Mammogram — right cranio-caudal. 66-year-old patient.
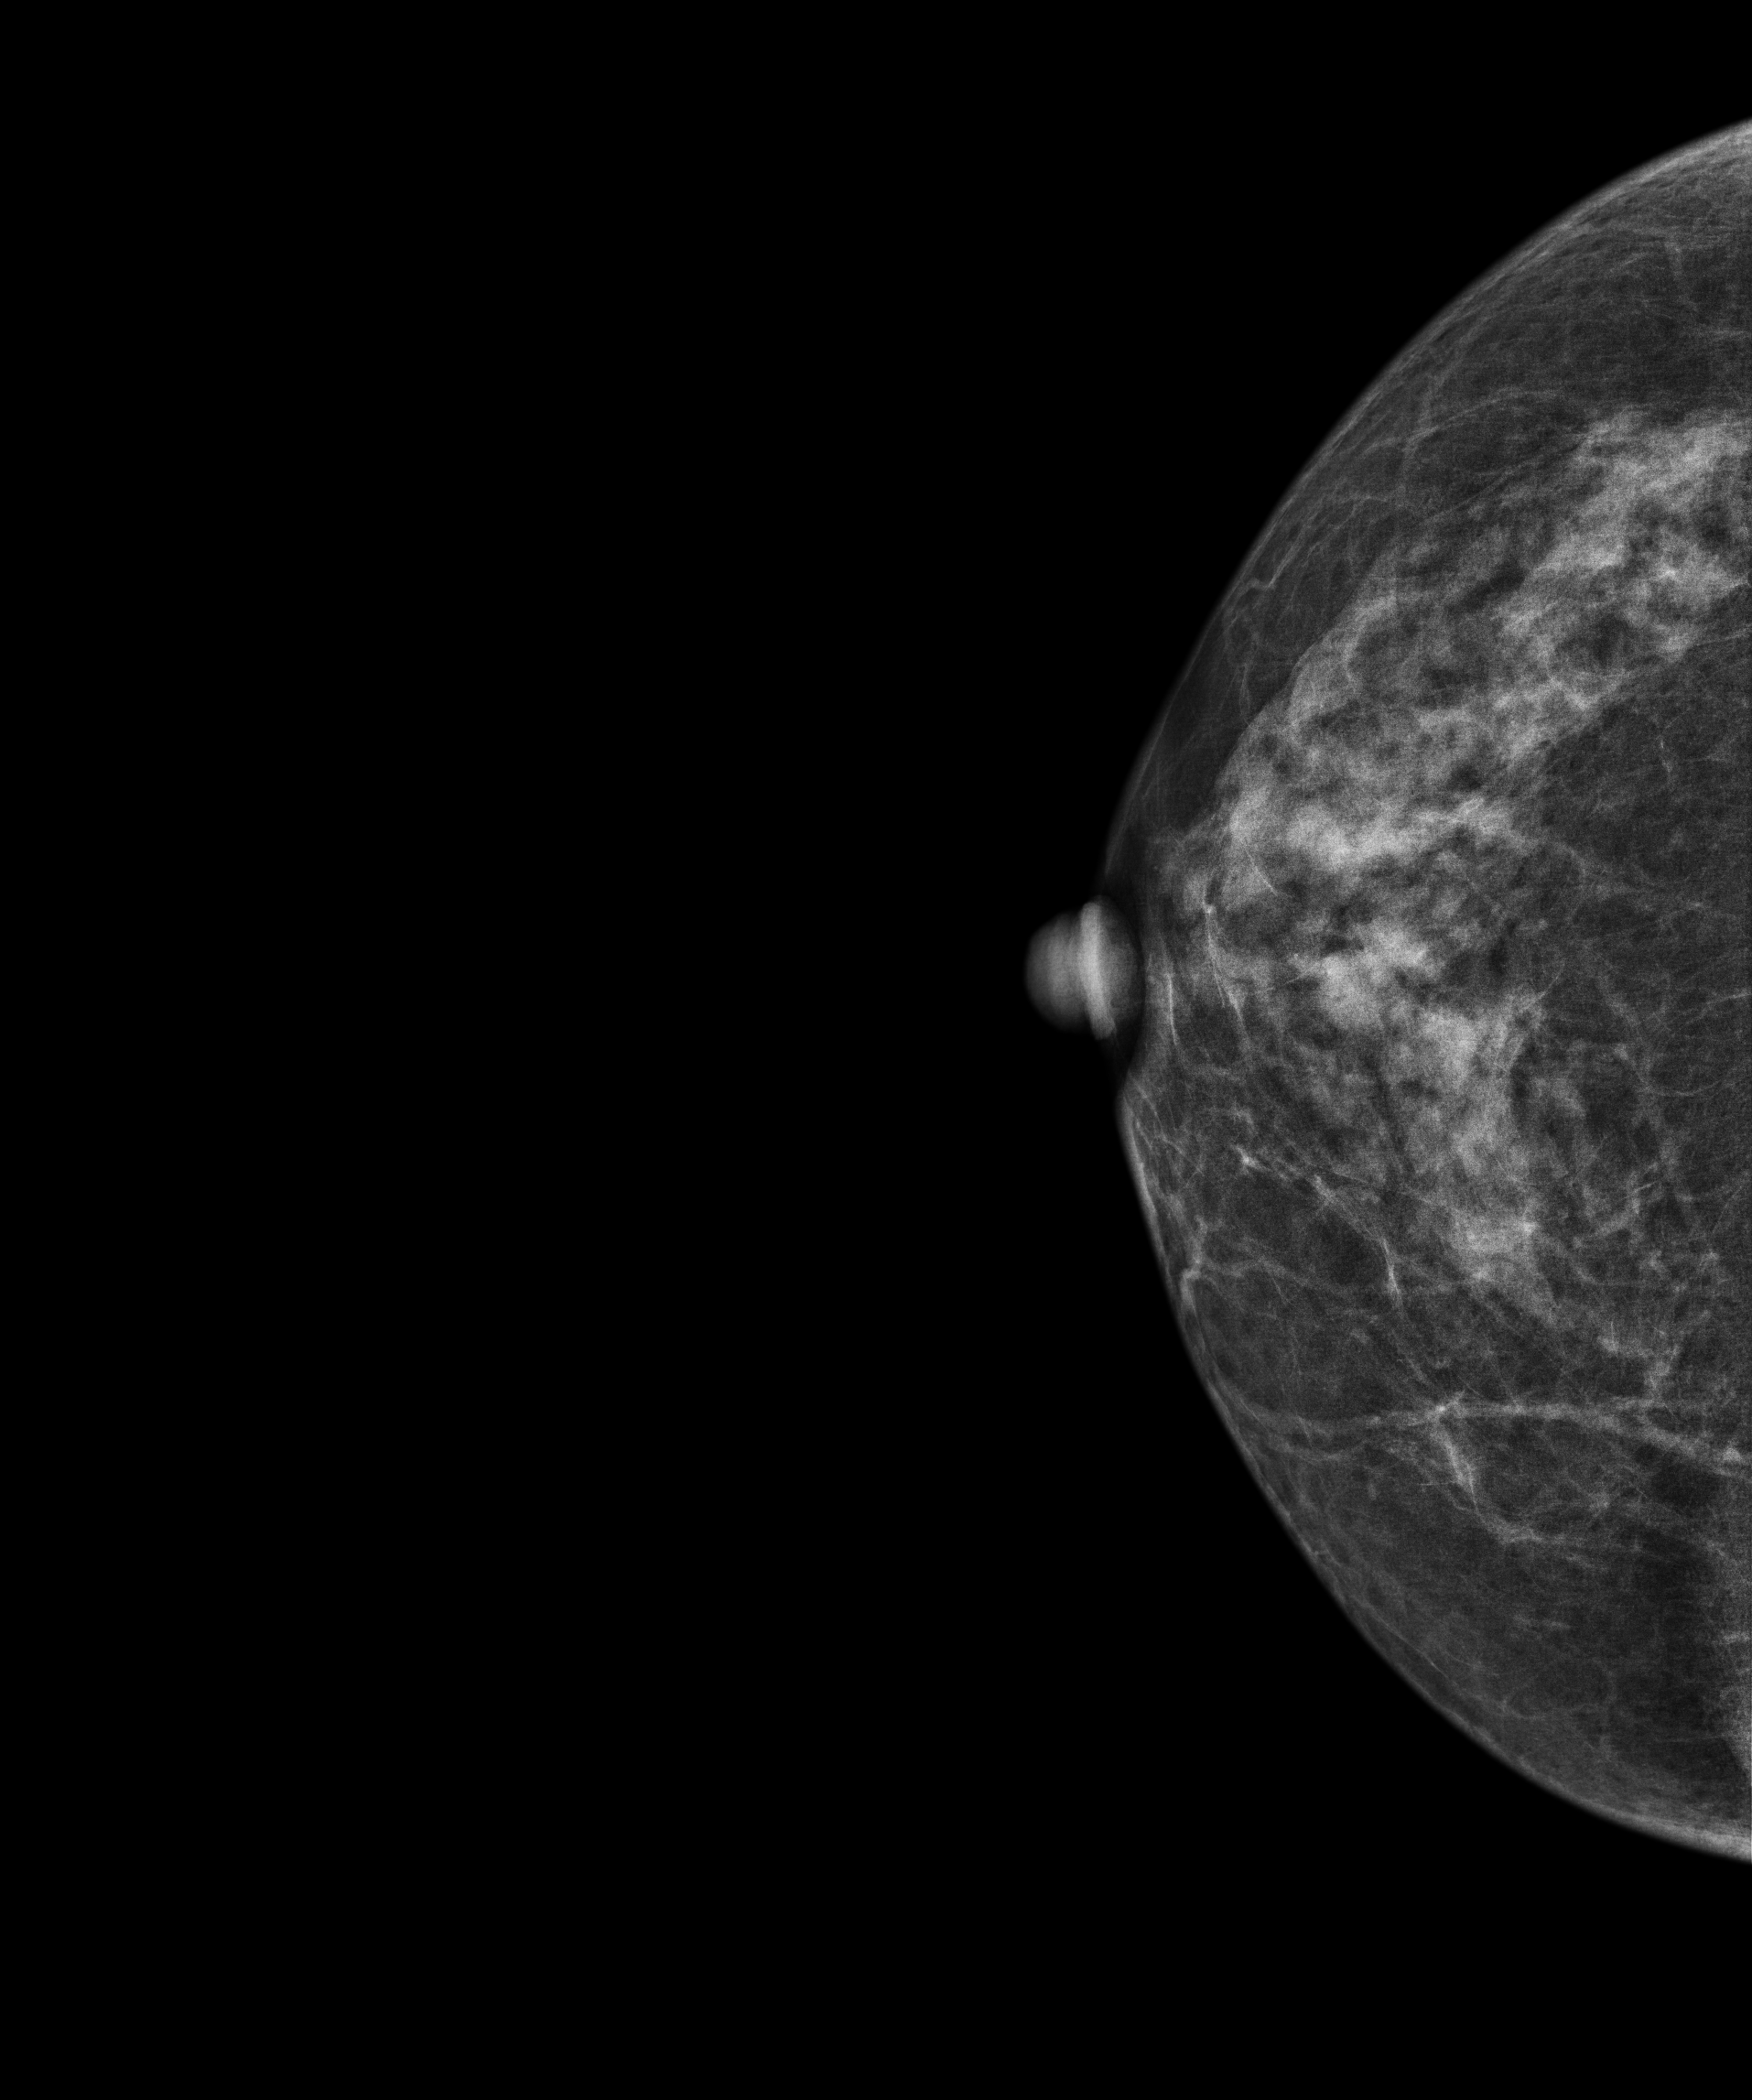
Contralateral breast — no documented abnormality on this side.